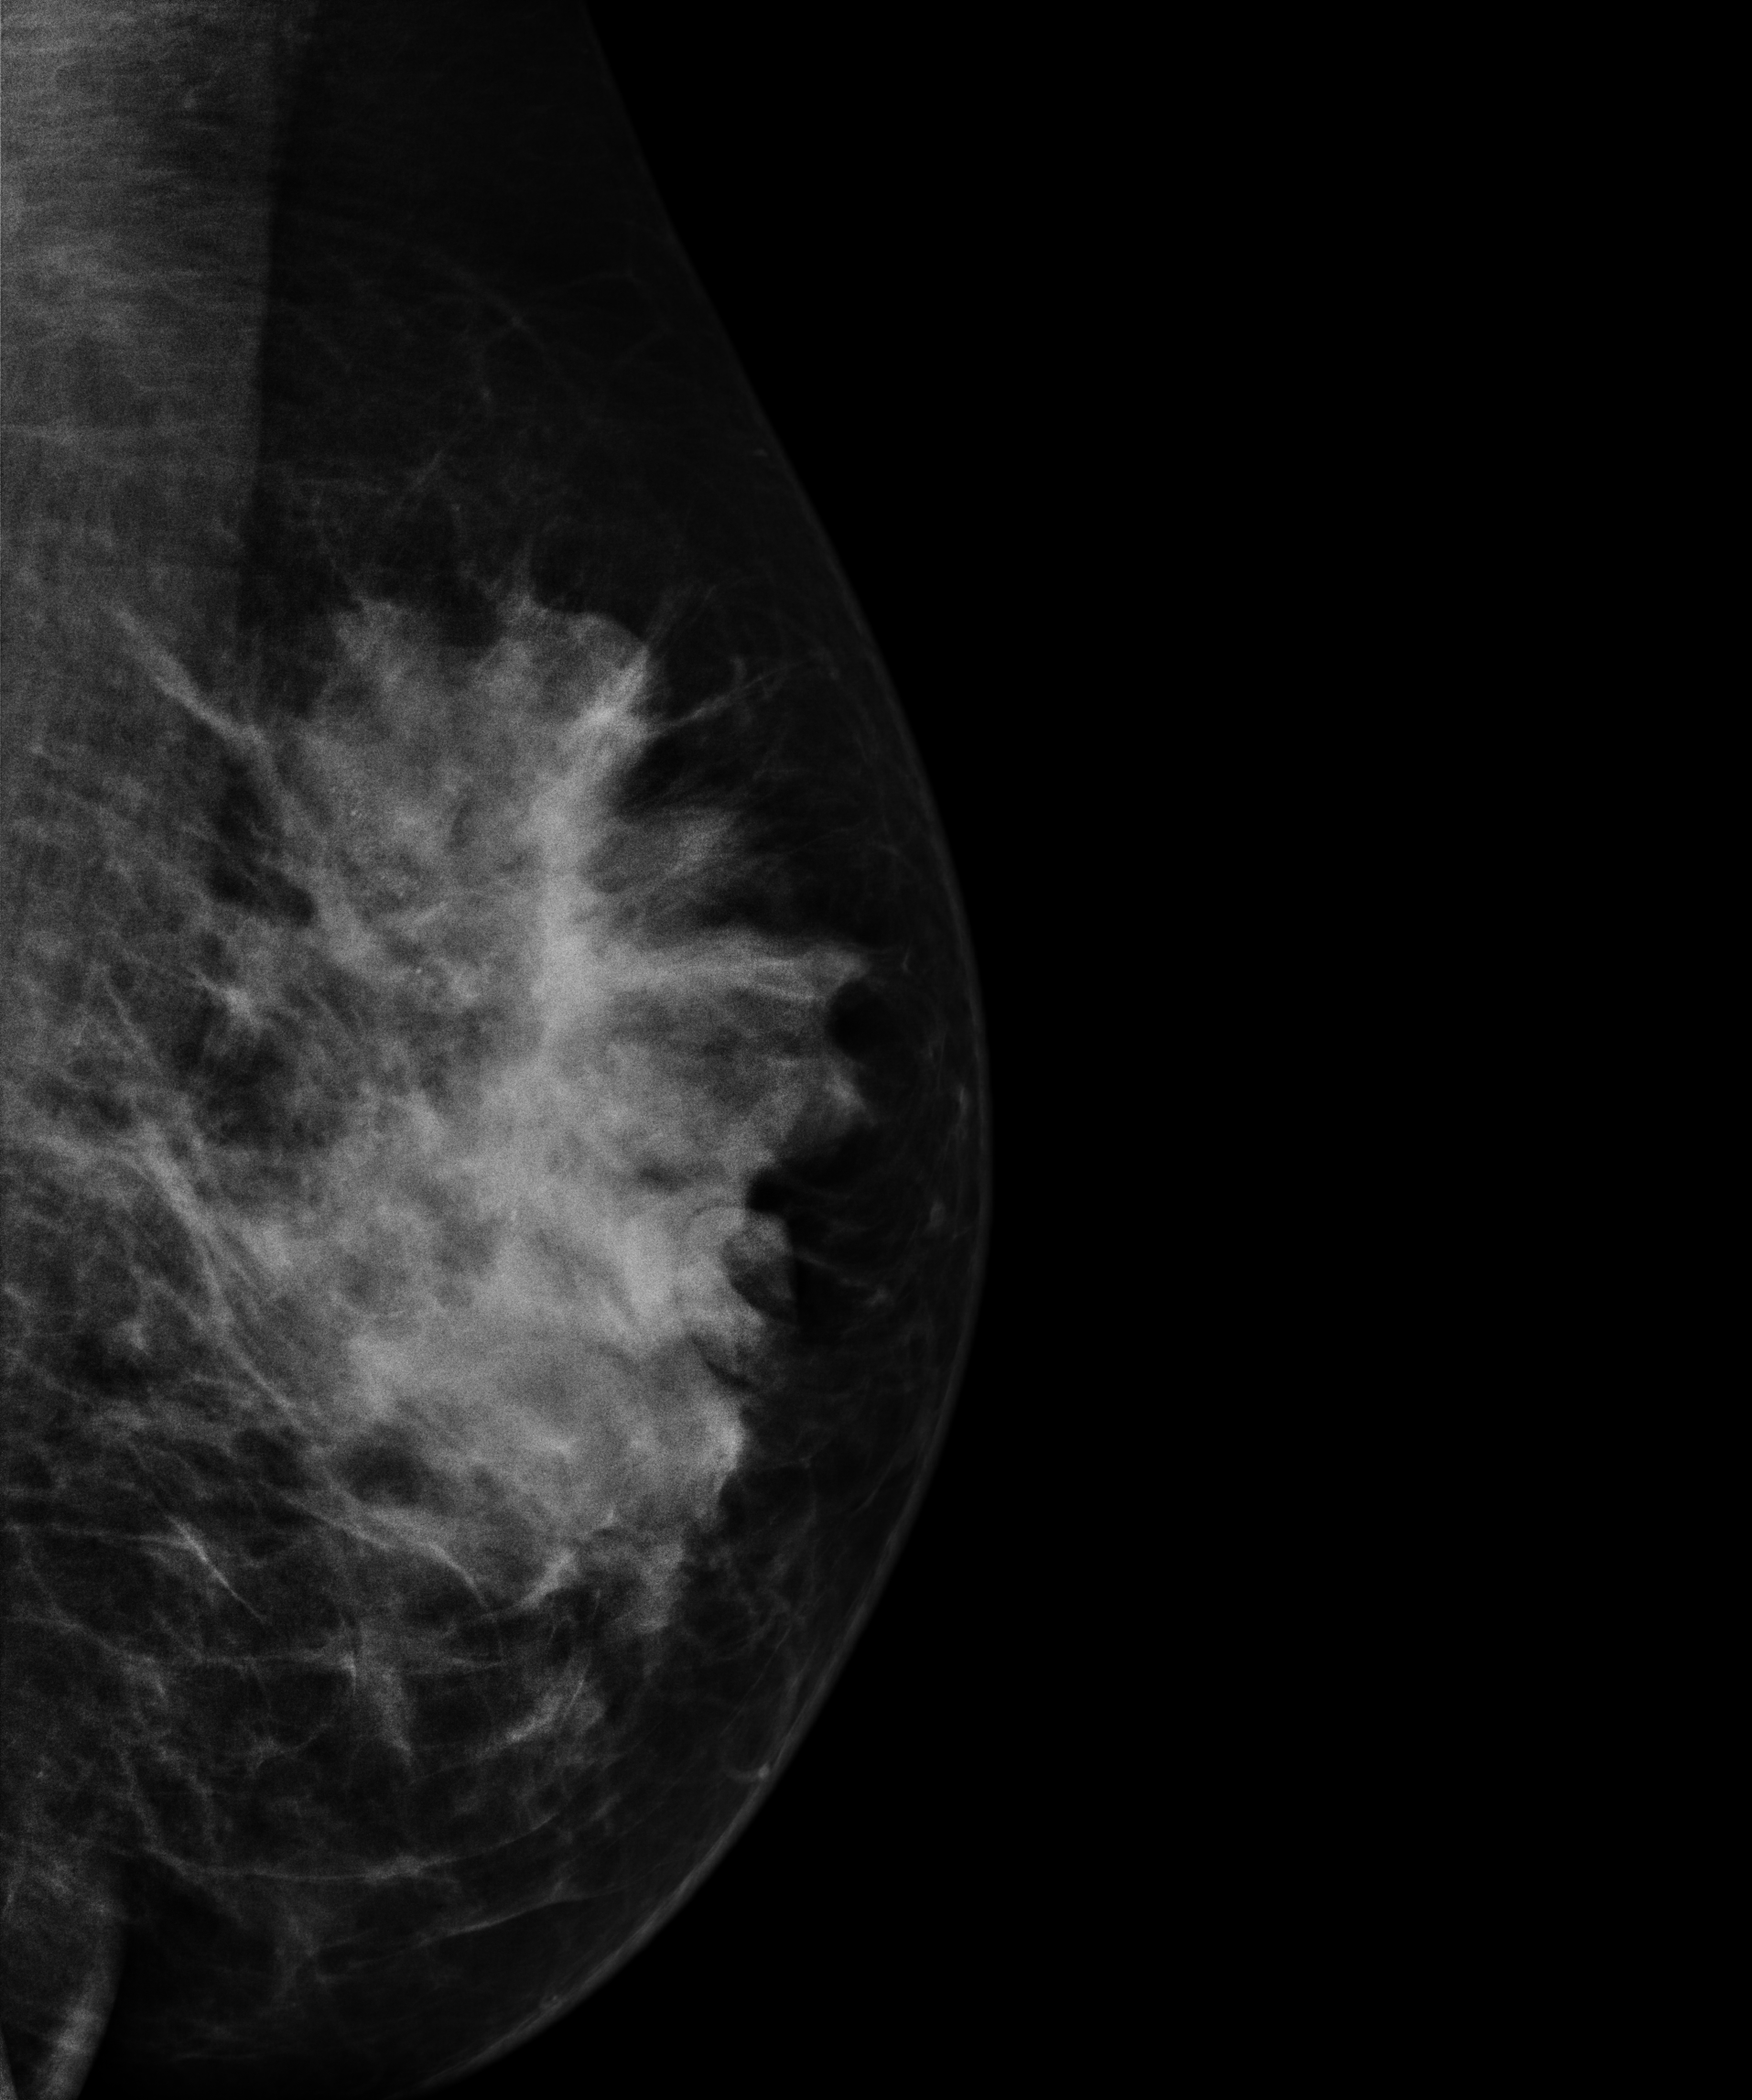
Mammogram — left MLO. Patient age 50.
This breast has a mass and calcifications, biopsy-proven malignant. Molecular subtype: luminal A.